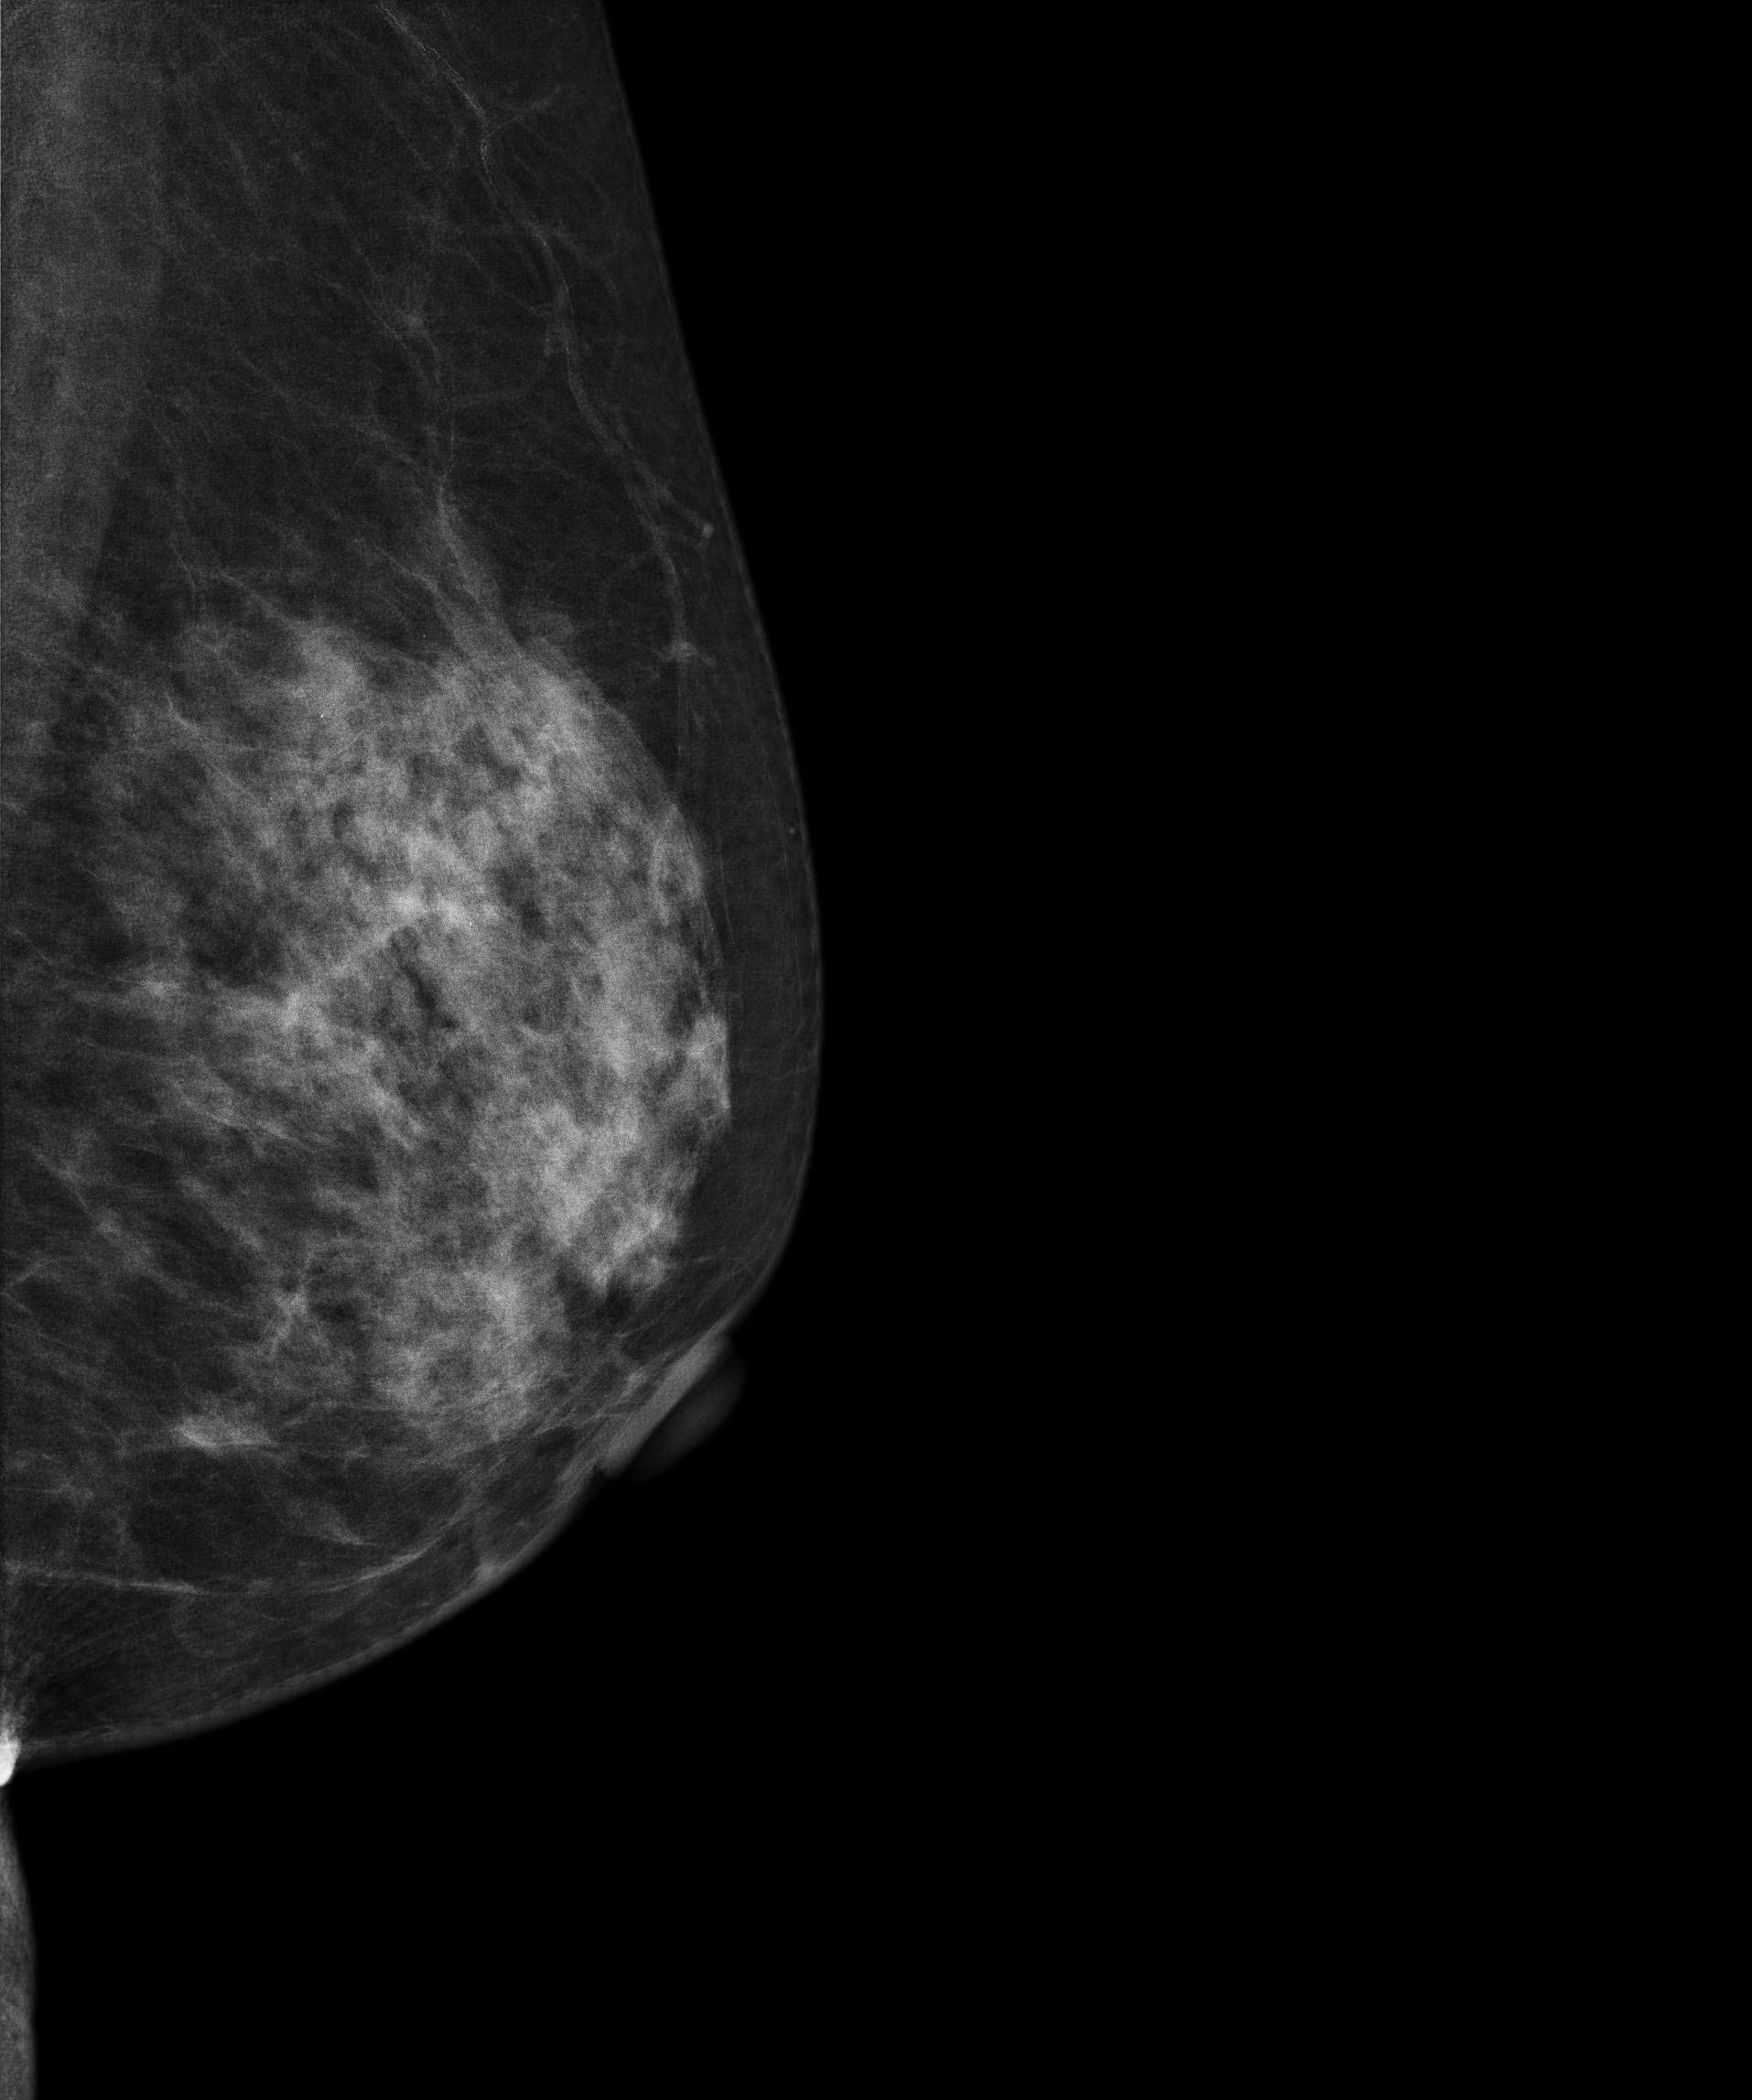
Mammogram — left MLO. 60 y/o patient.
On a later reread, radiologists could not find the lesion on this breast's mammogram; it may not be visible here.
This breast has calcifications, pathology-confirmed benign.